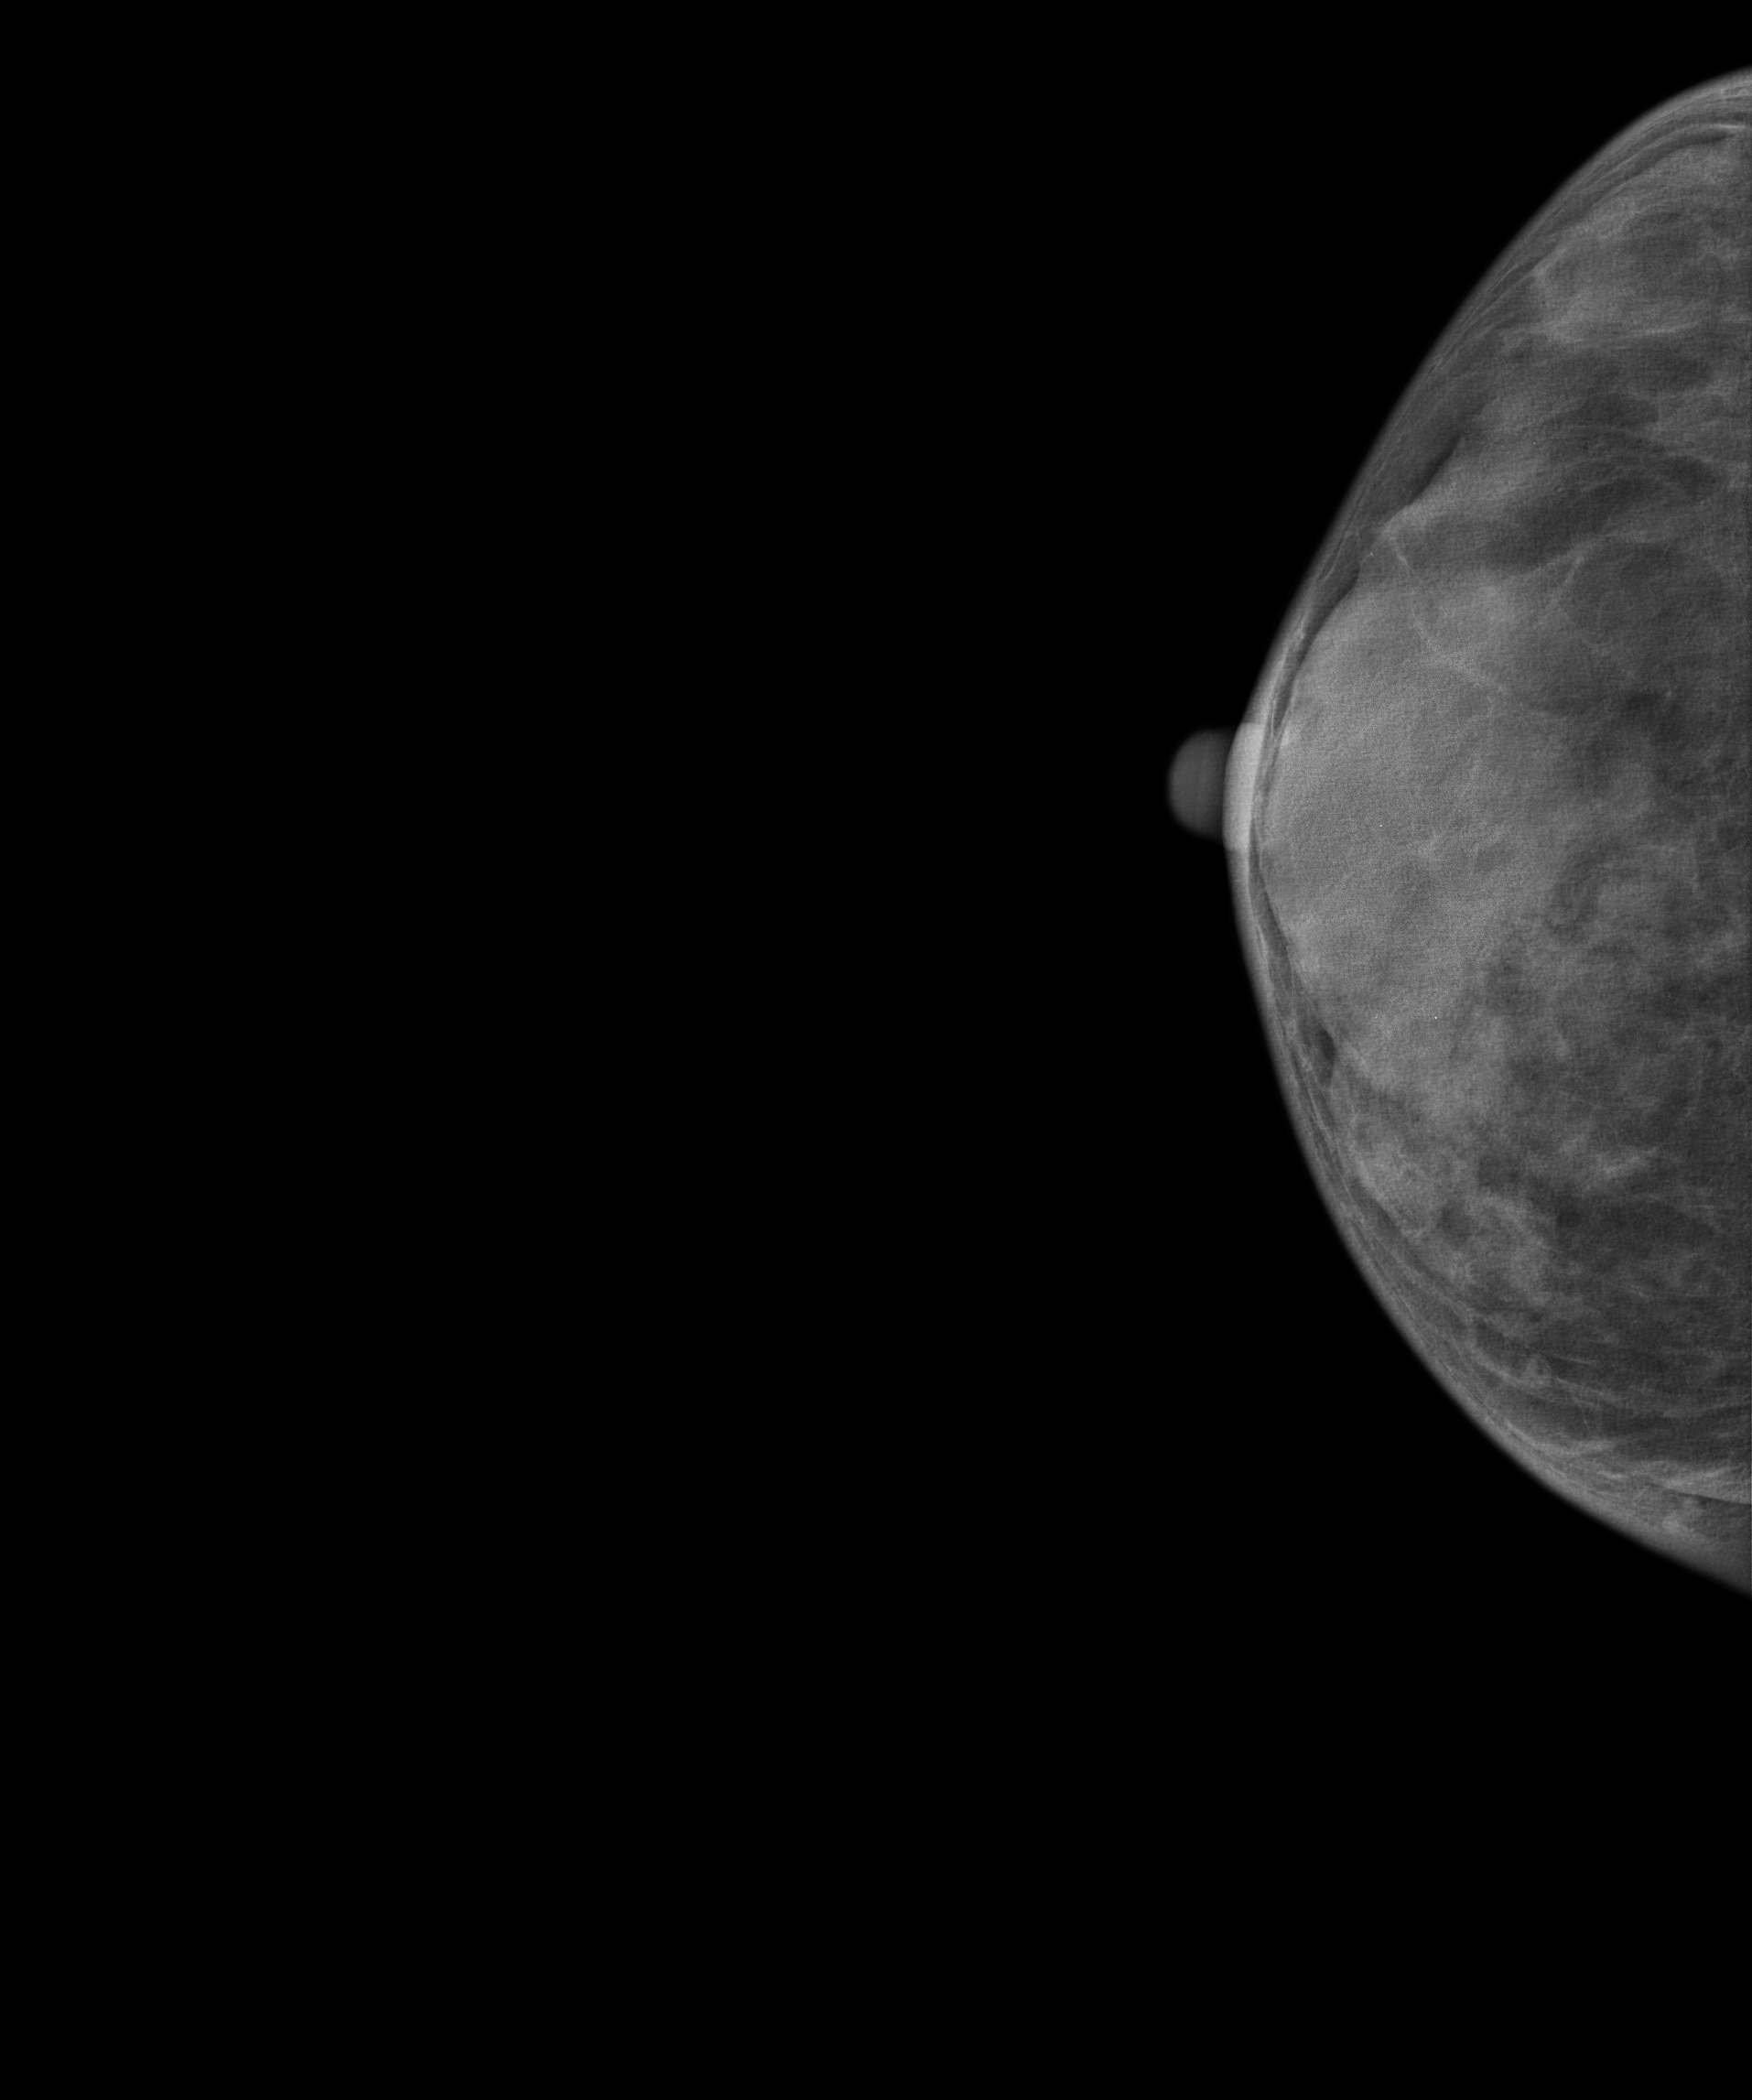
Right-breast mammogram, cranio-caudal. 53 y/o patient.
Contralateral breast — no documented abnormality on this side.